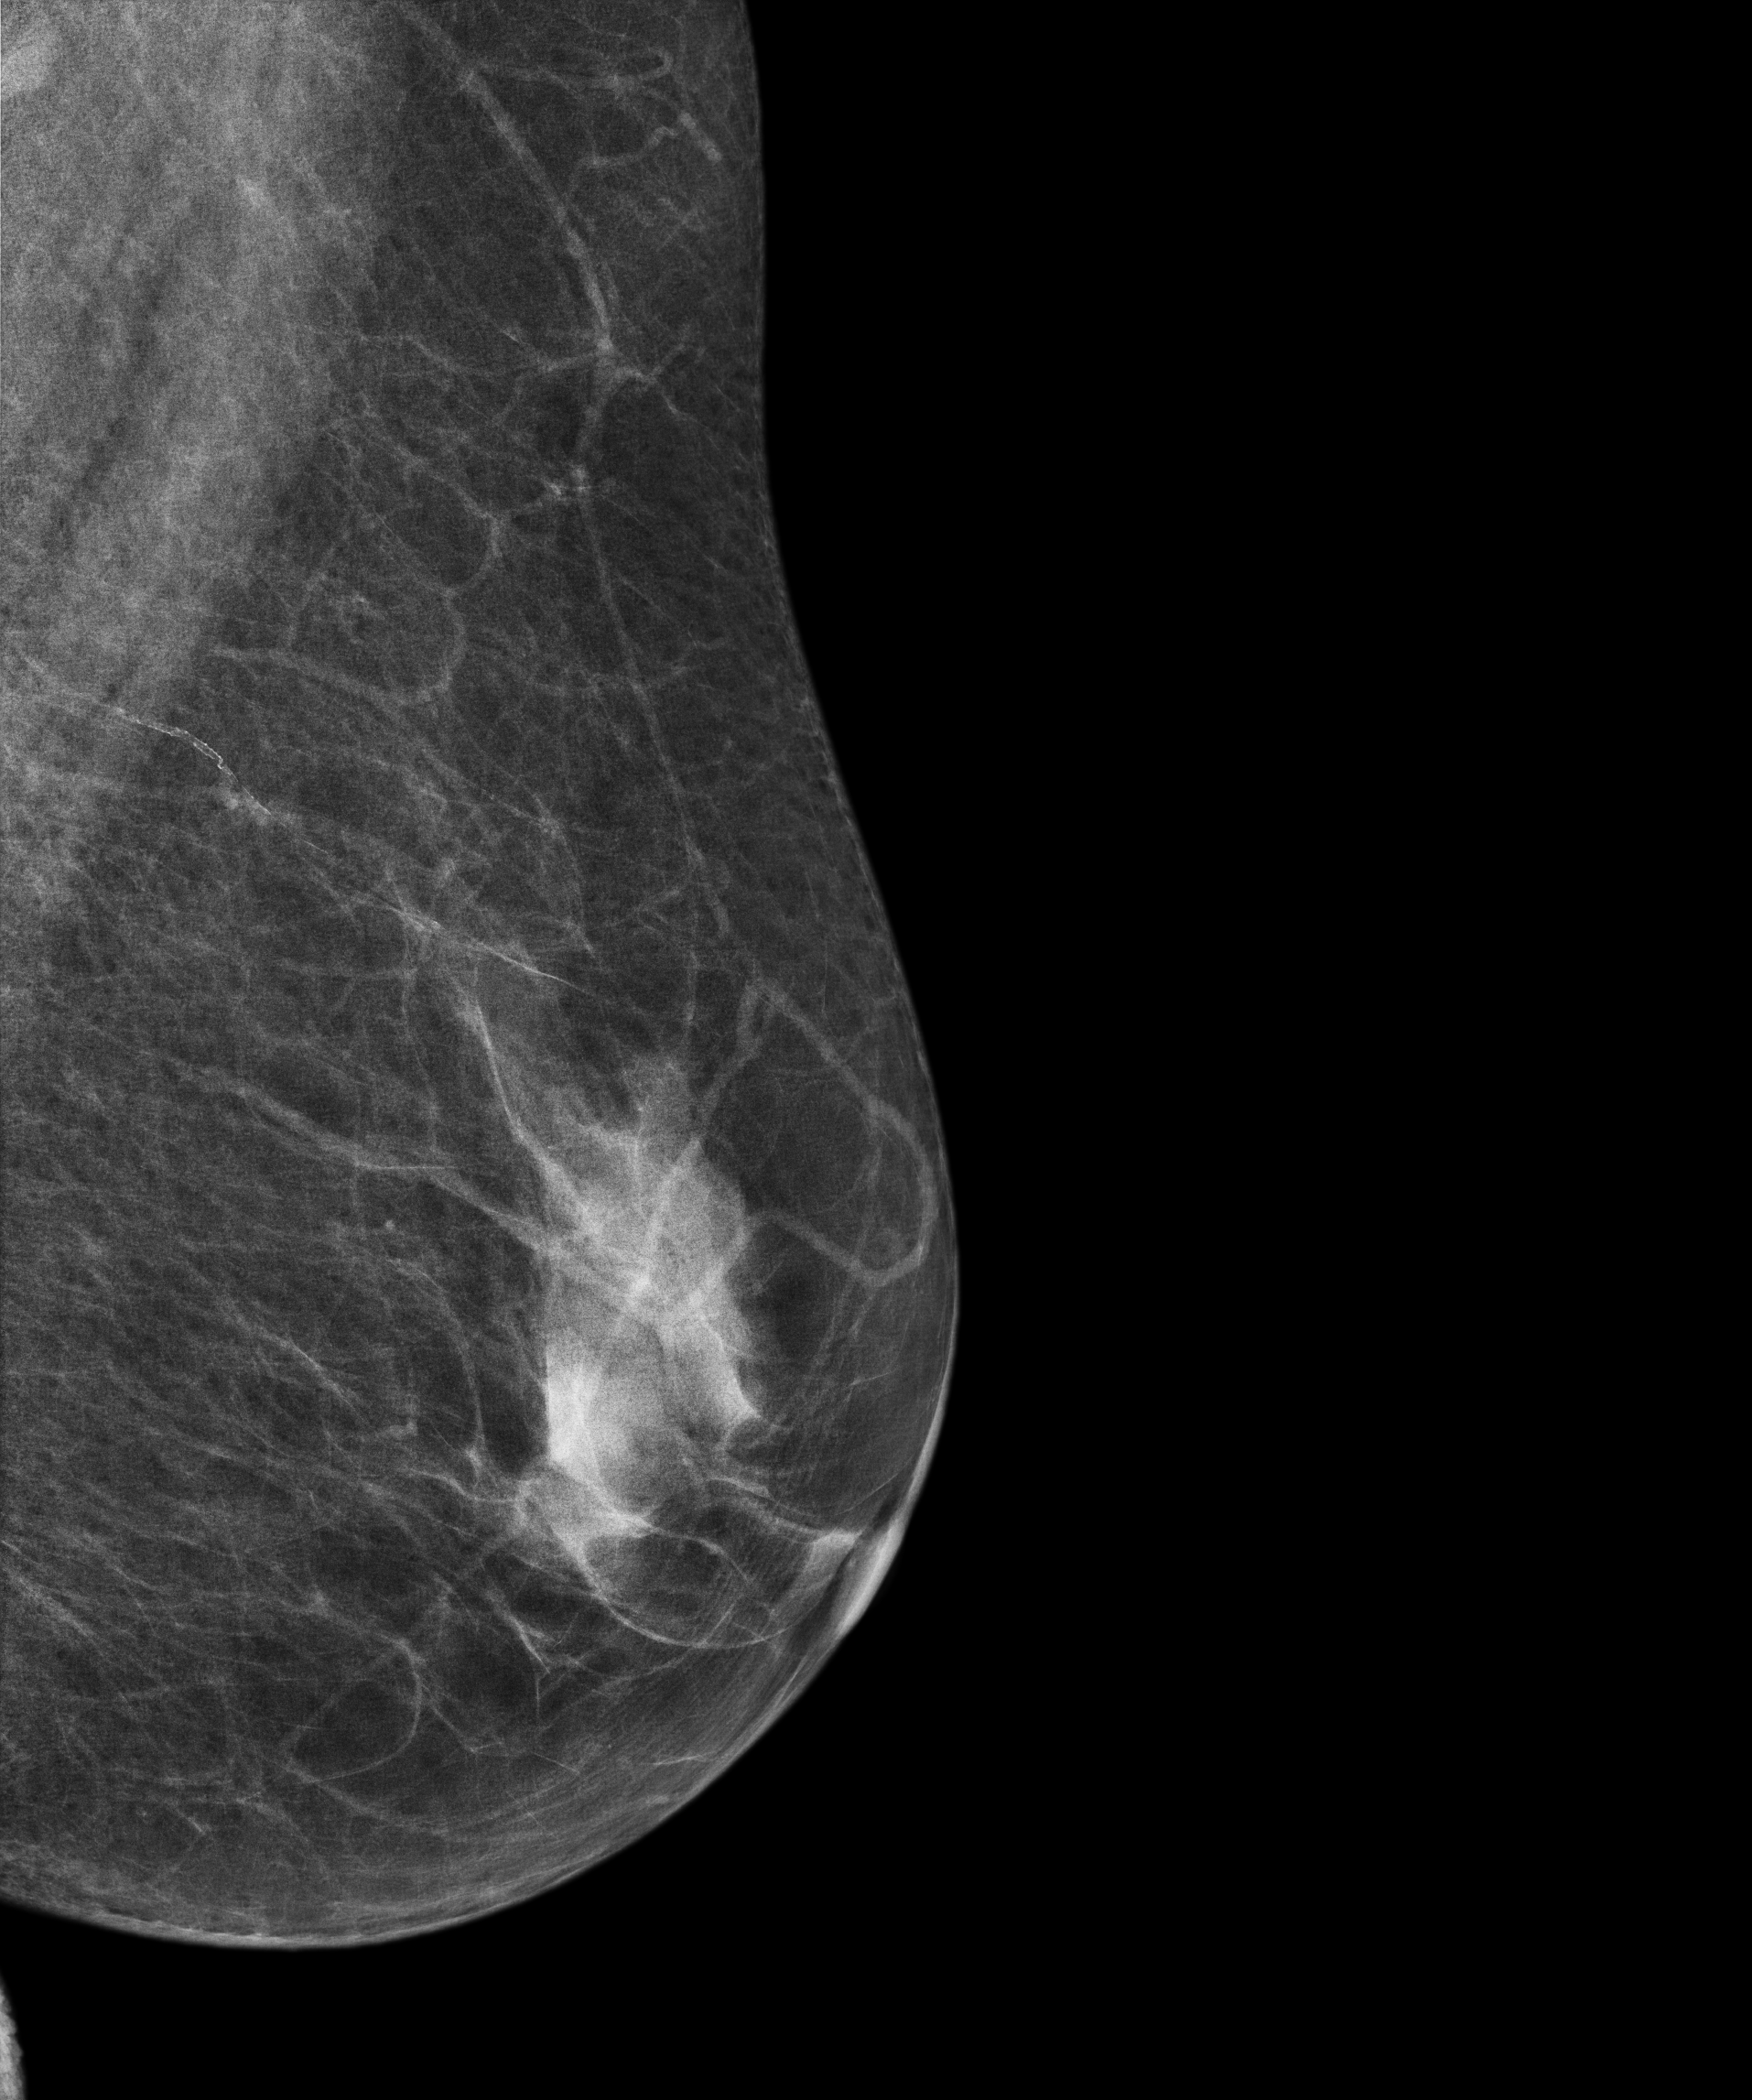
Digital mammography. Left breast, medio-lateral oblique projection. 72-year-old patient.
Contralateral breast — no documented abnormality on this side.